Mammogram, right breast, MLO view. Patient age 46.
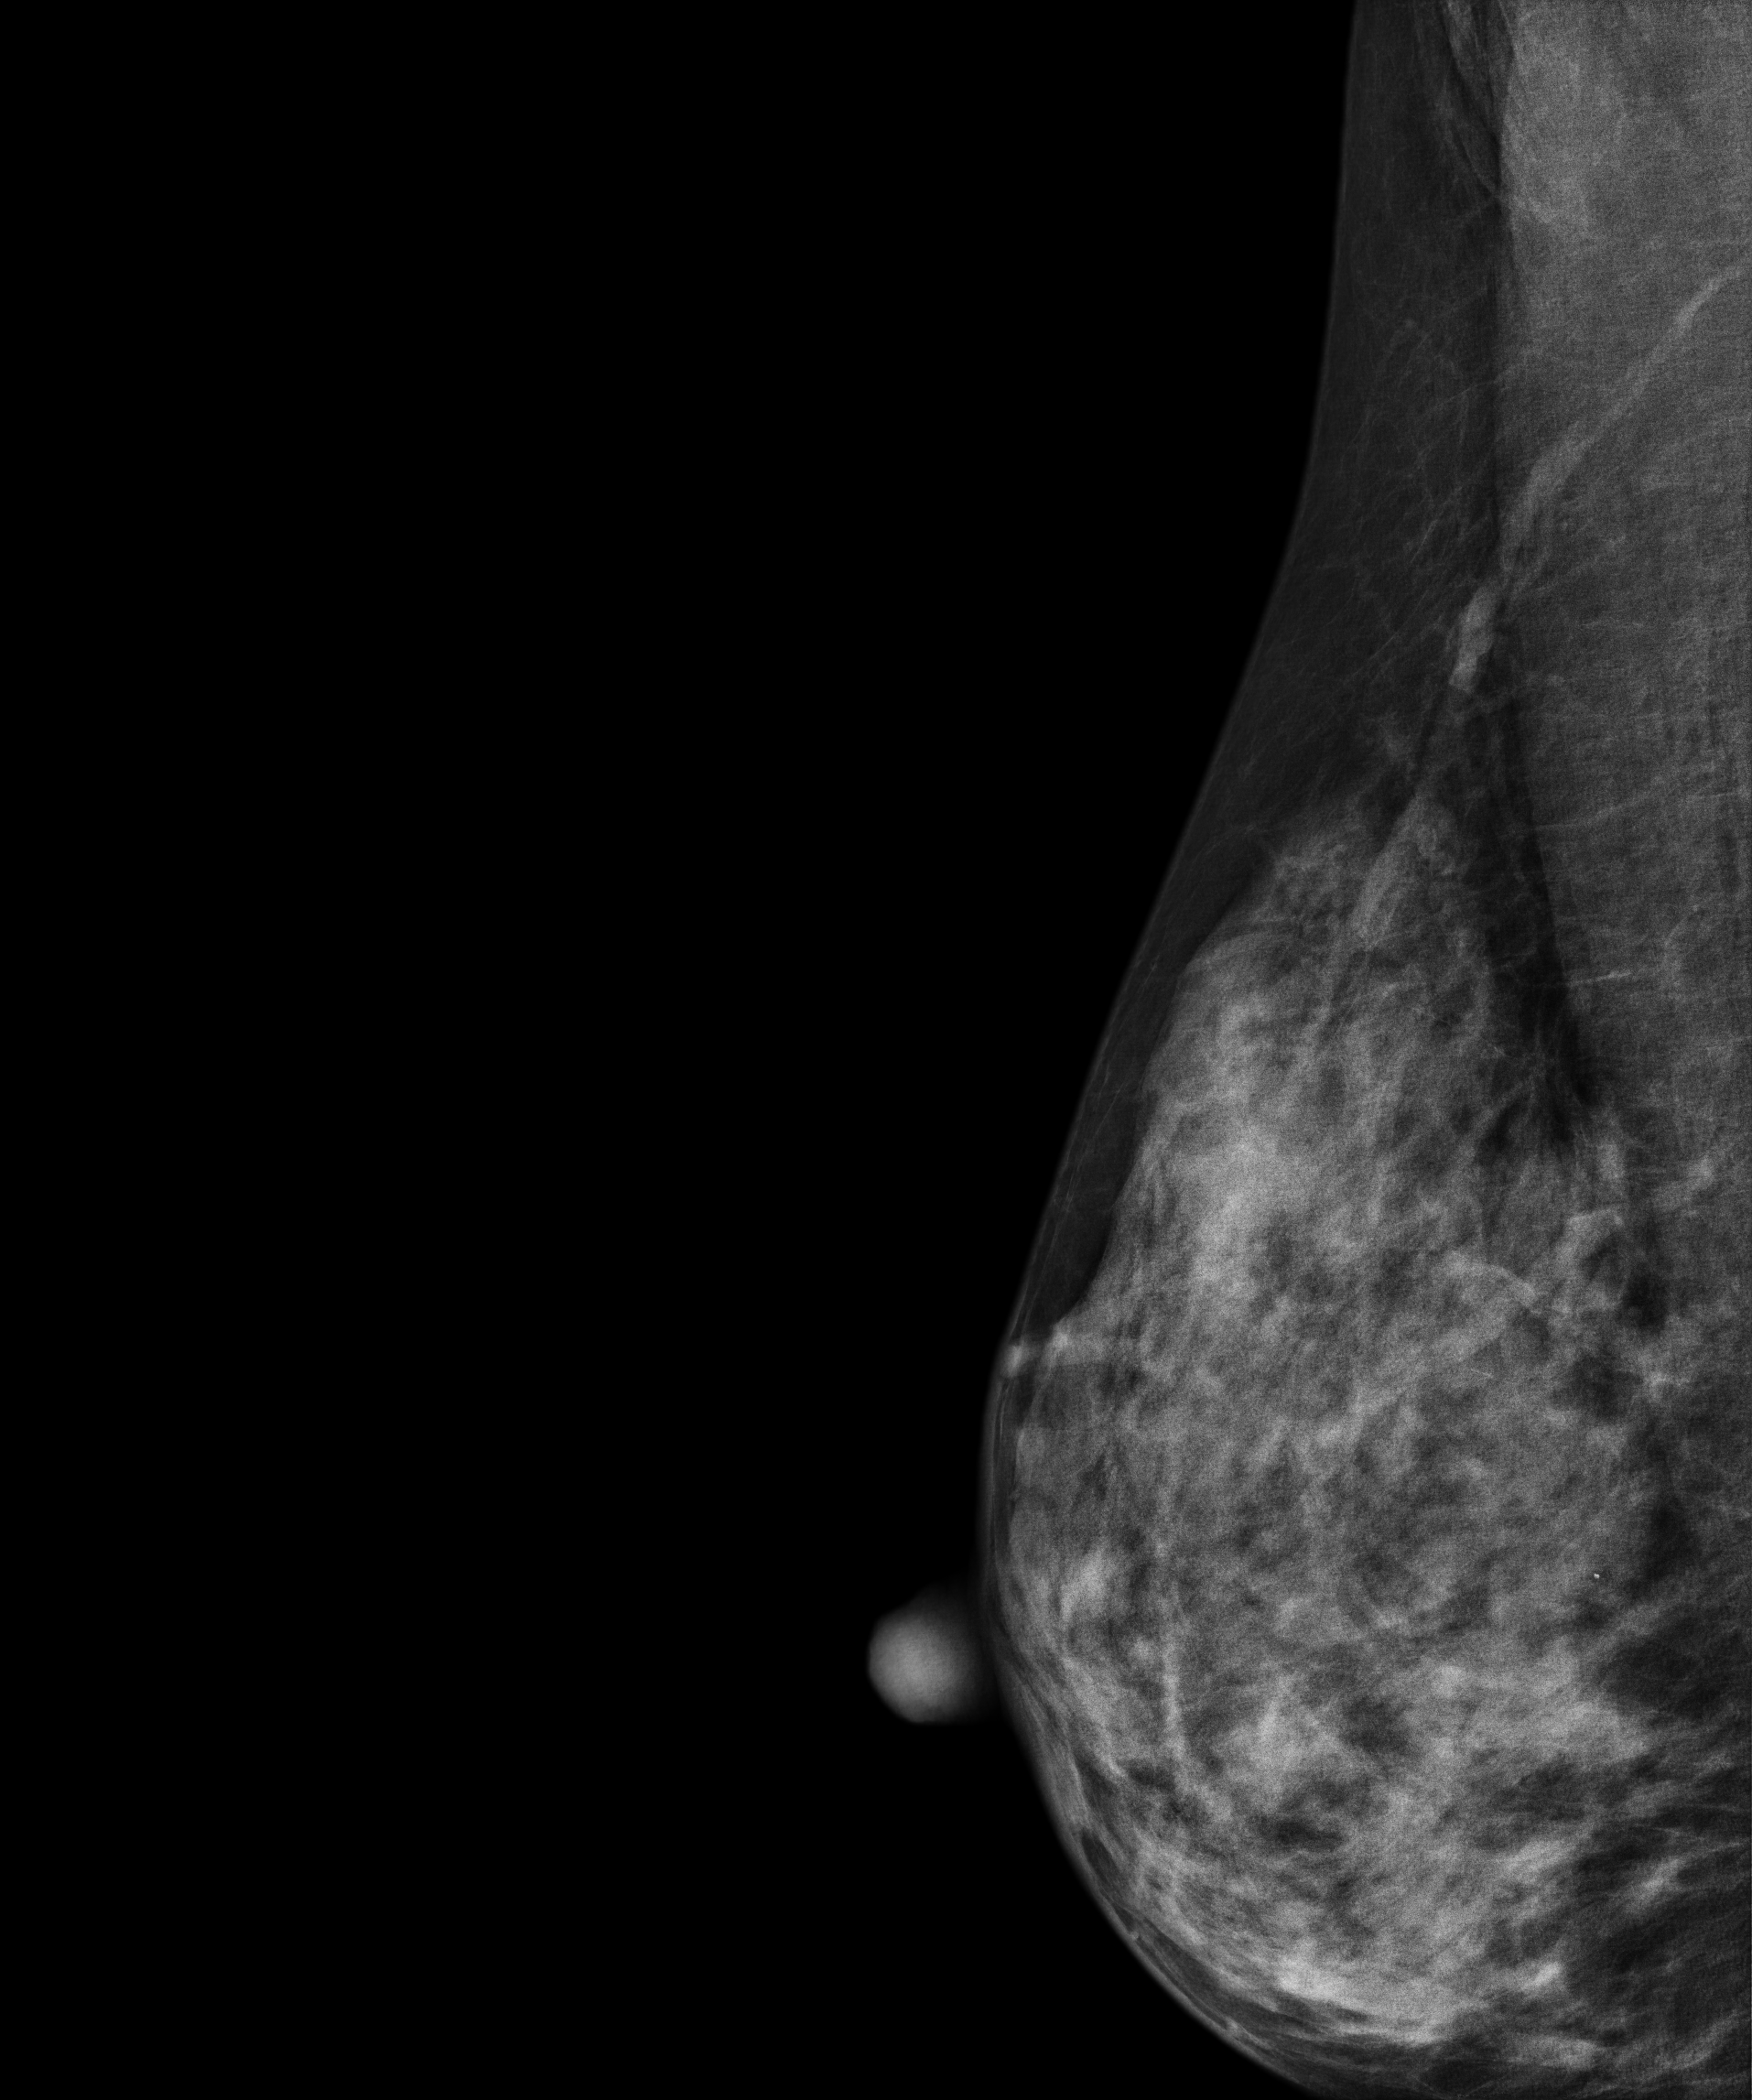
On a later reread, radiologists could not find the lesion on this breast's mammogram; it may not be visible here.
This breast has a mass, biopsy-confirmed malignant. Molecular subtype: HER2-enriched.